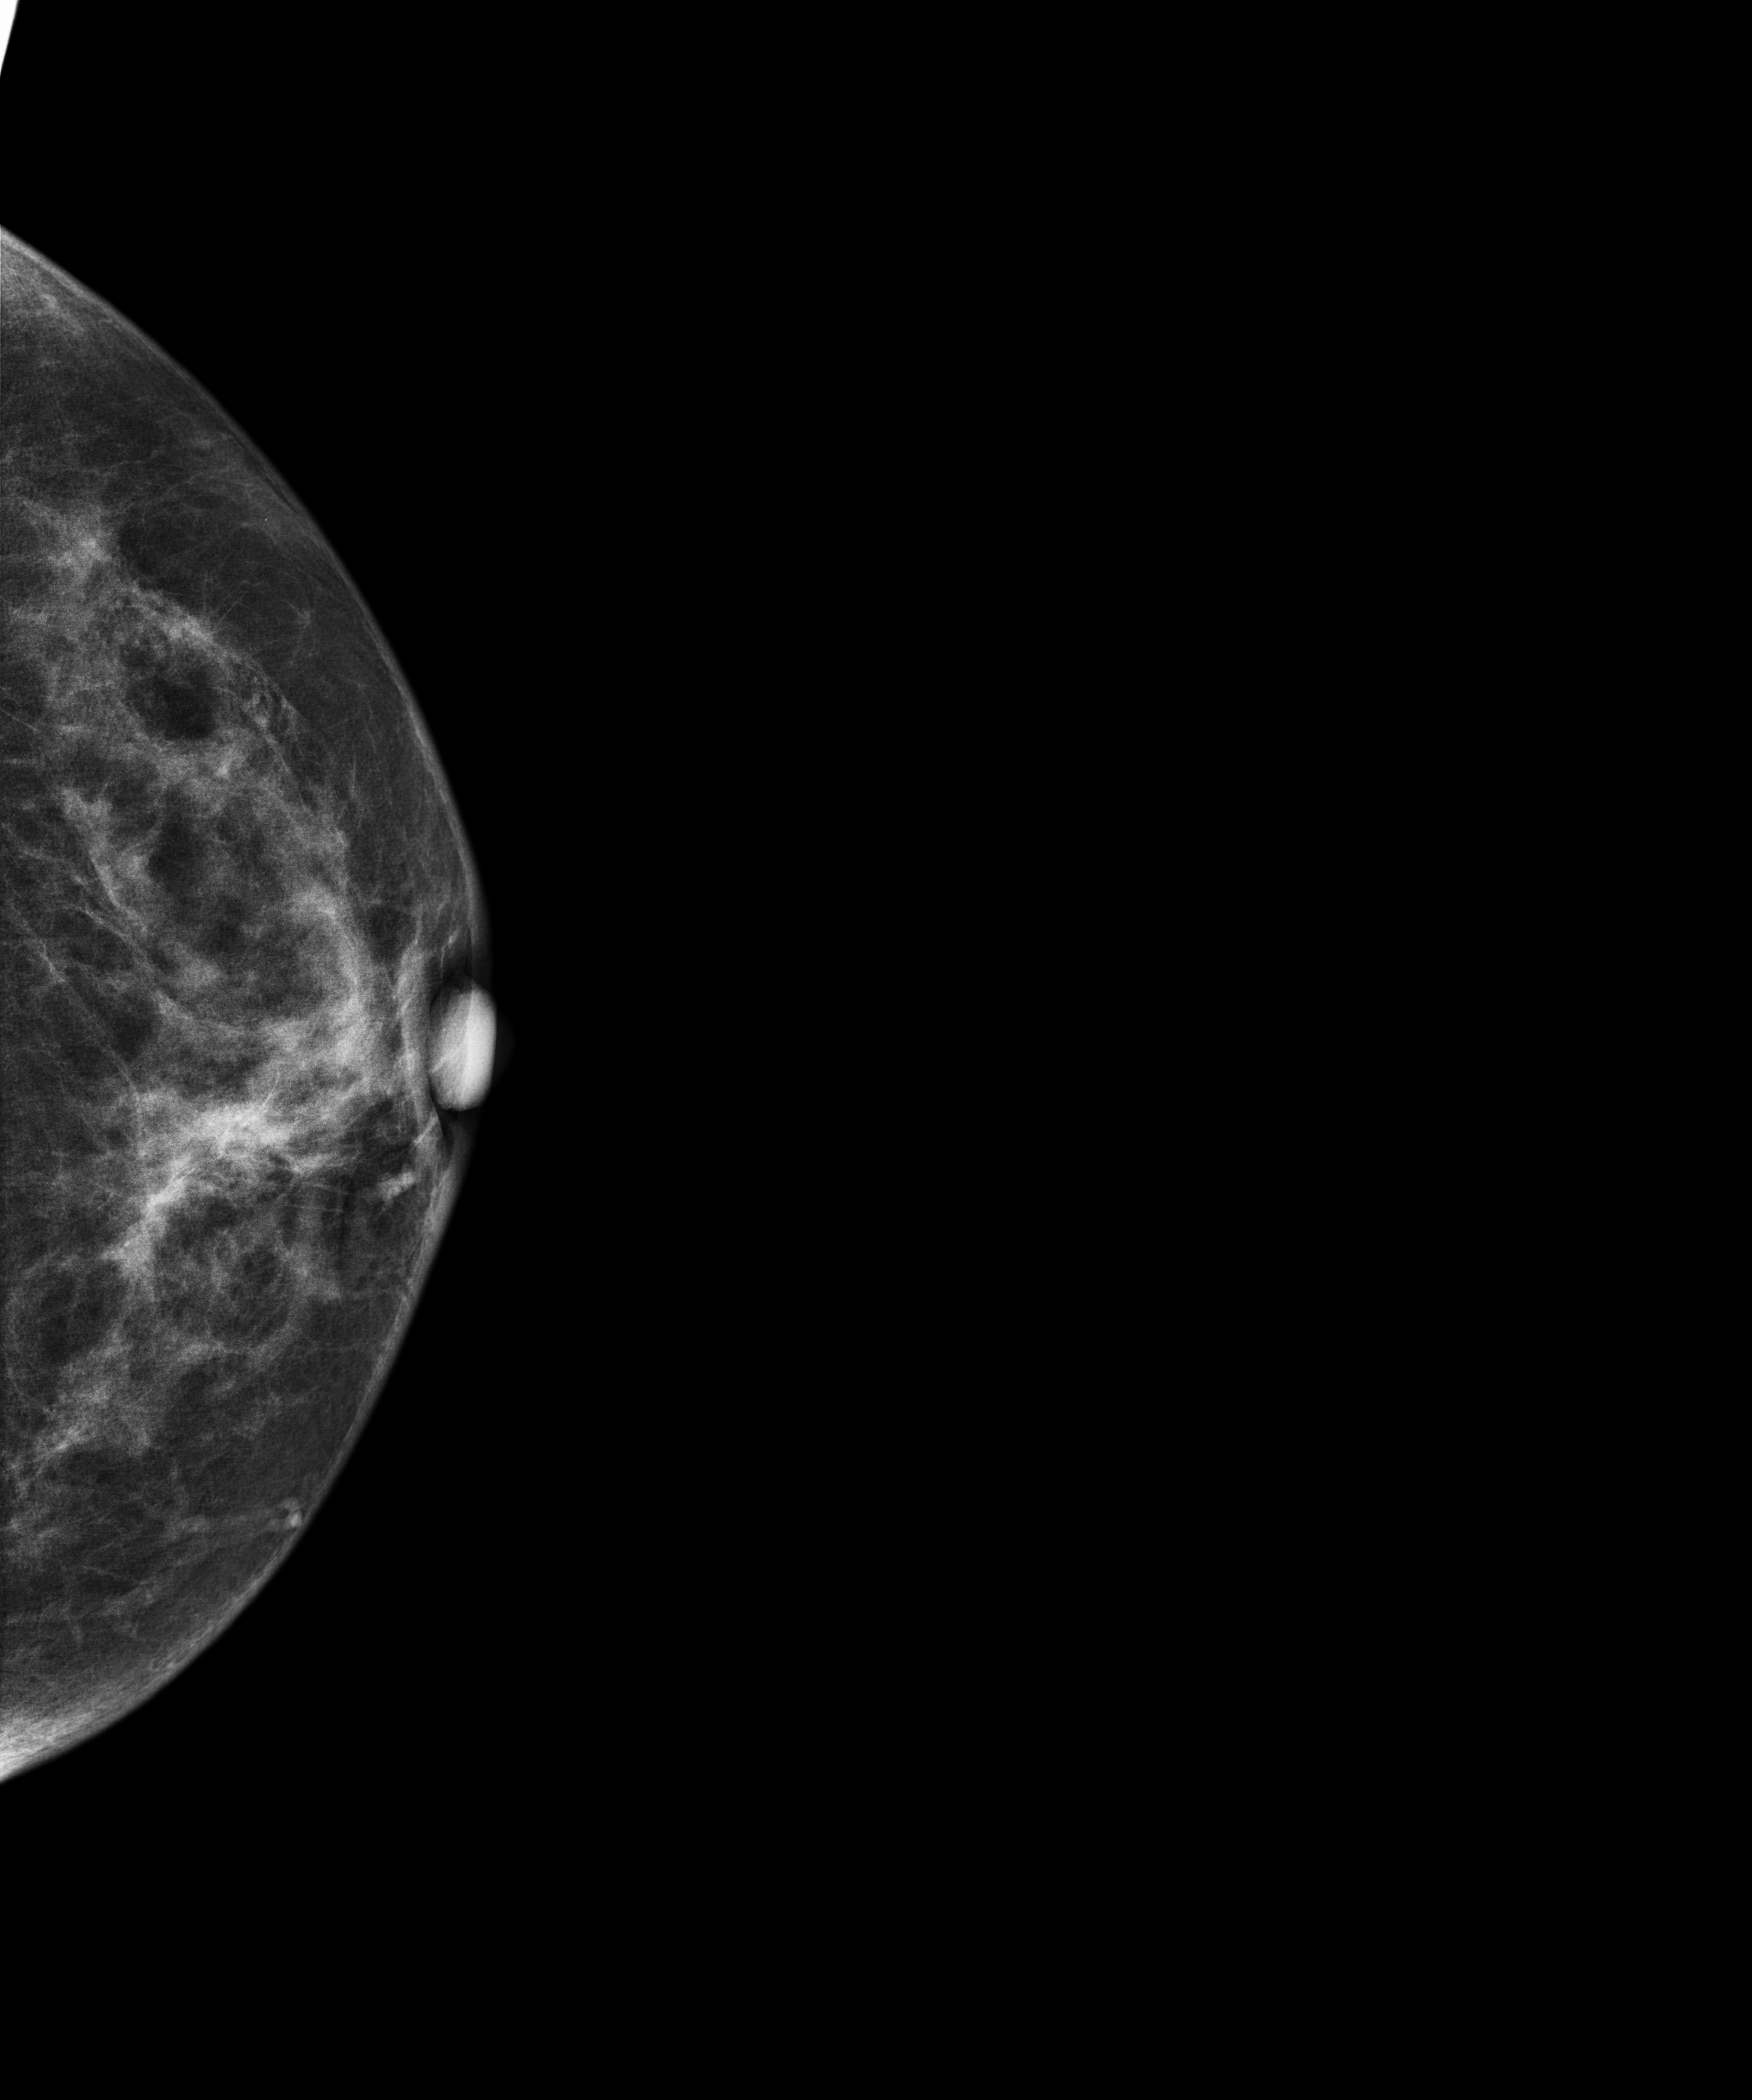
Mammogram, left breast, cranio-caudal view. Patient age 56.
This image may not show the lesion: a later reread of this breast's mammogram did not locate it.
This breast has a mass, histologically confirmed benign.